Mammogram — right medio-lateral oblique. Patient age 50.
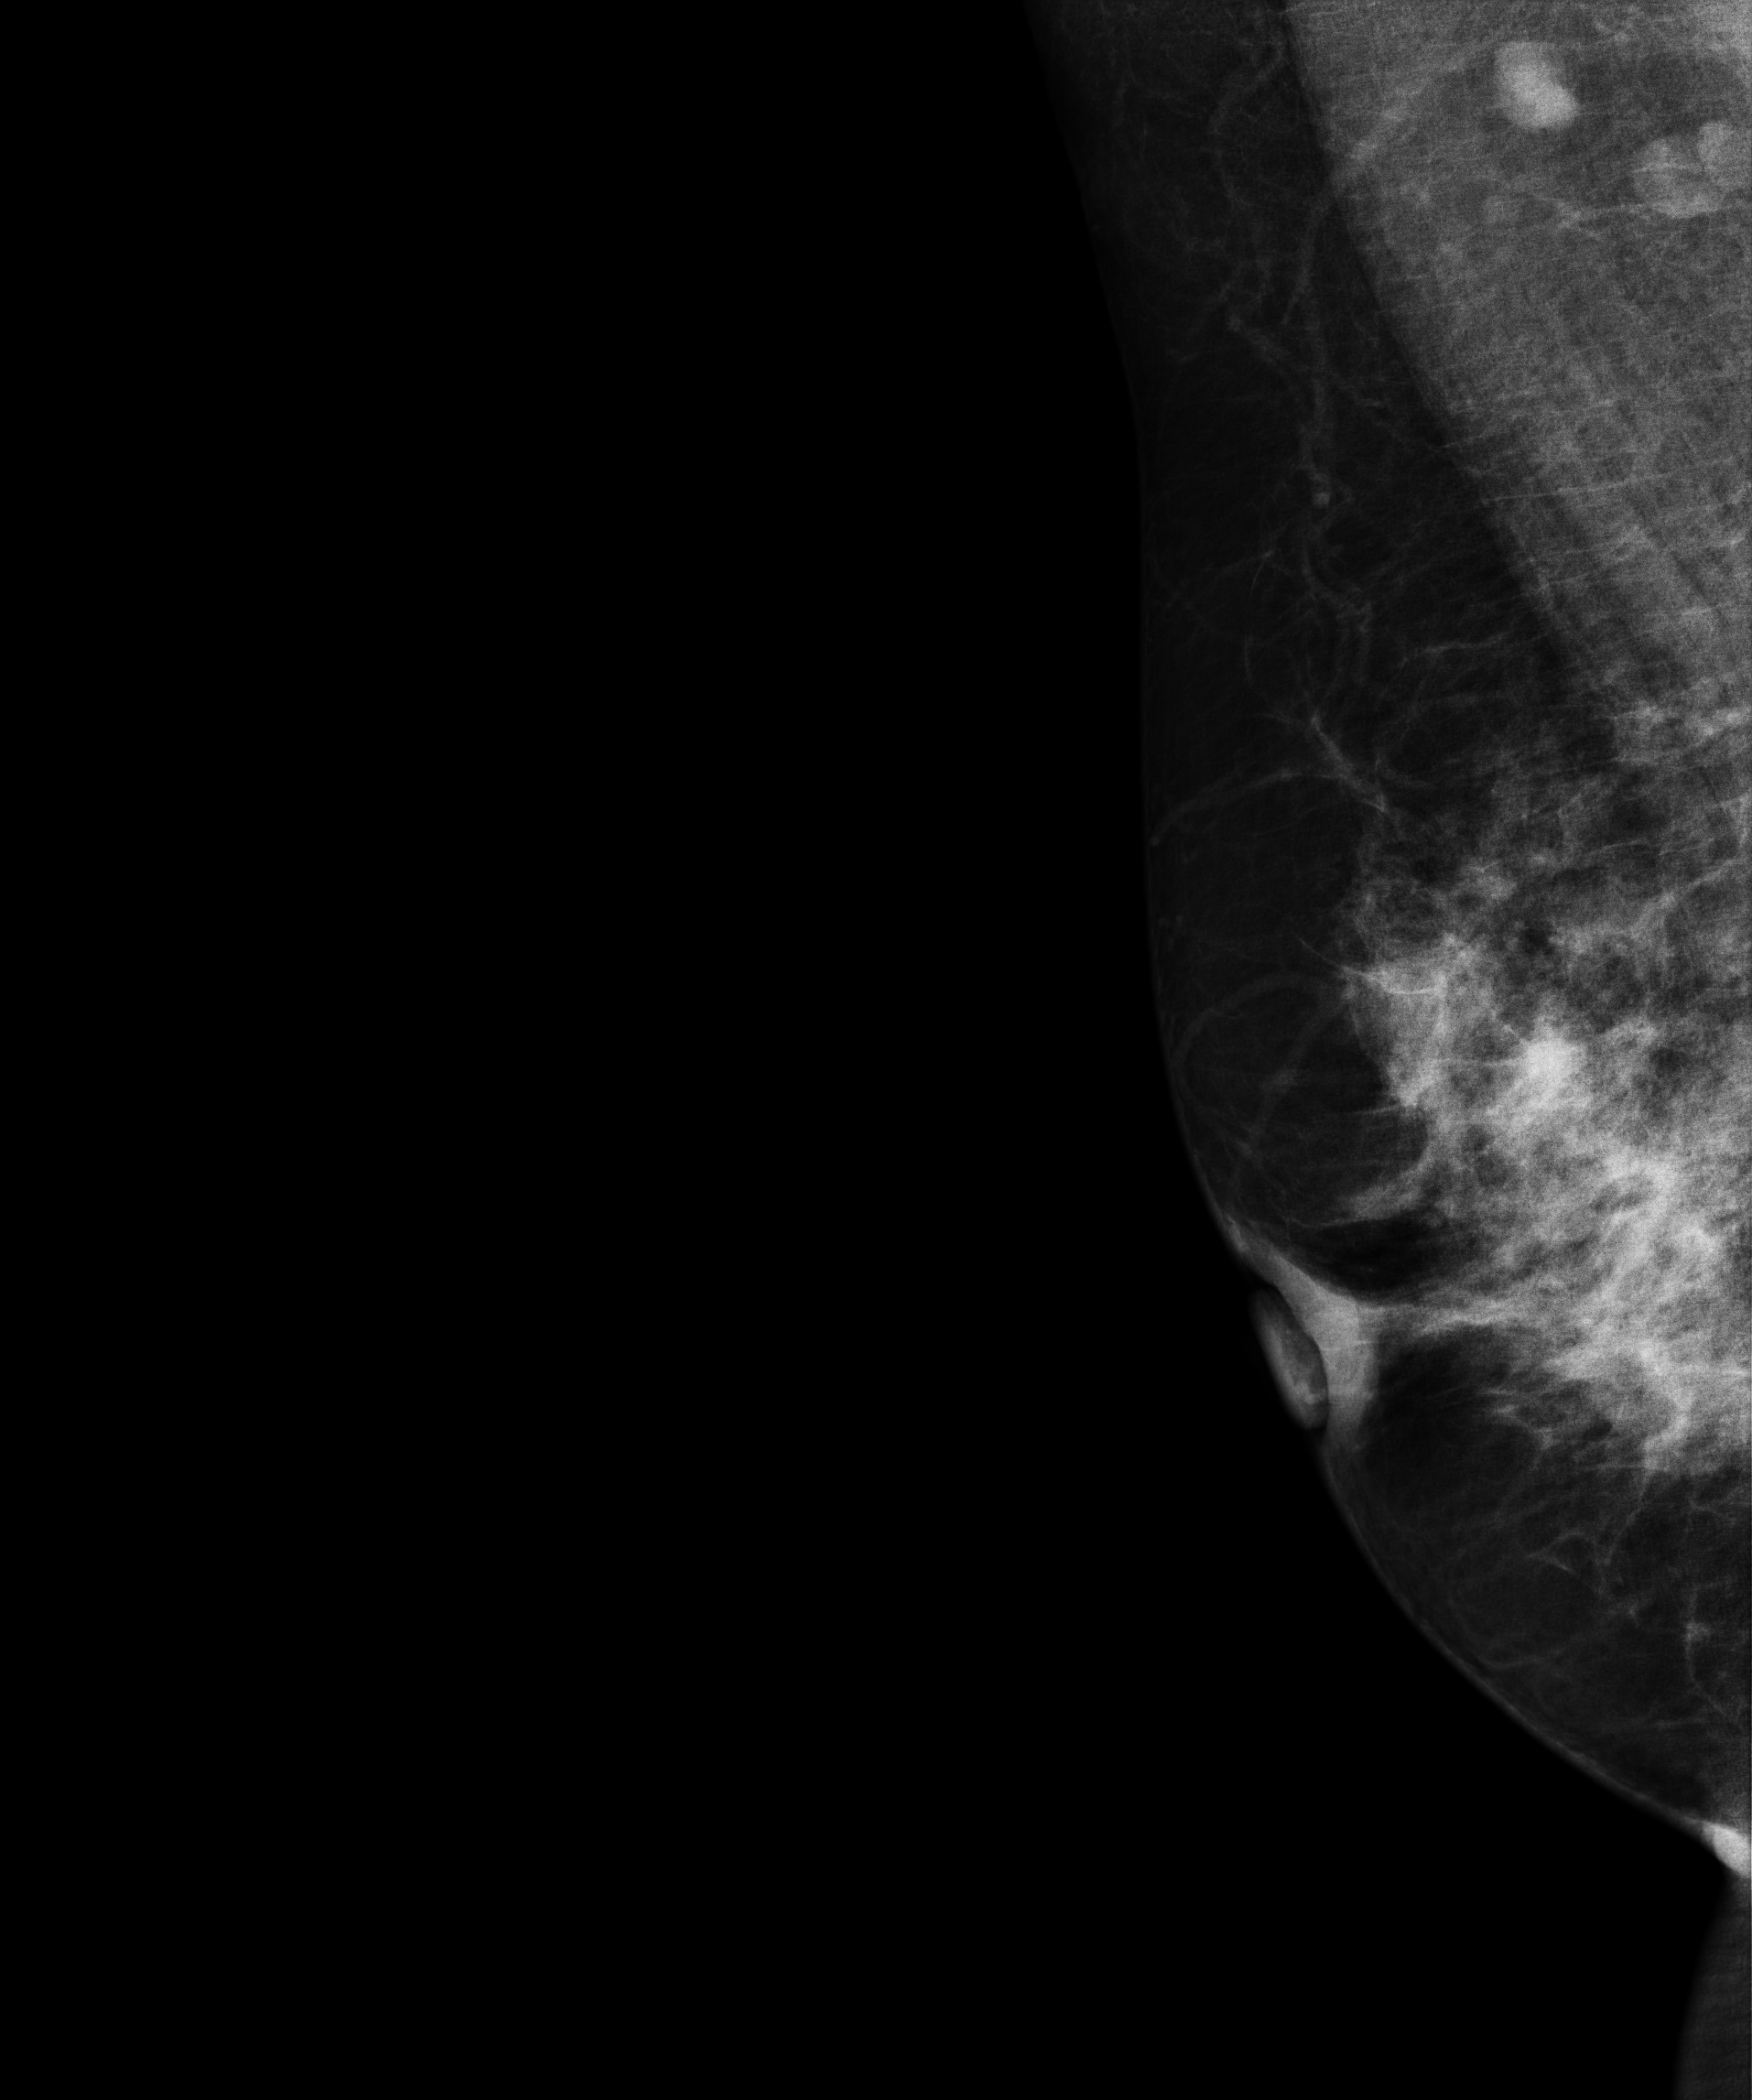
This breast has a mass, pathology-confirmed malignant.